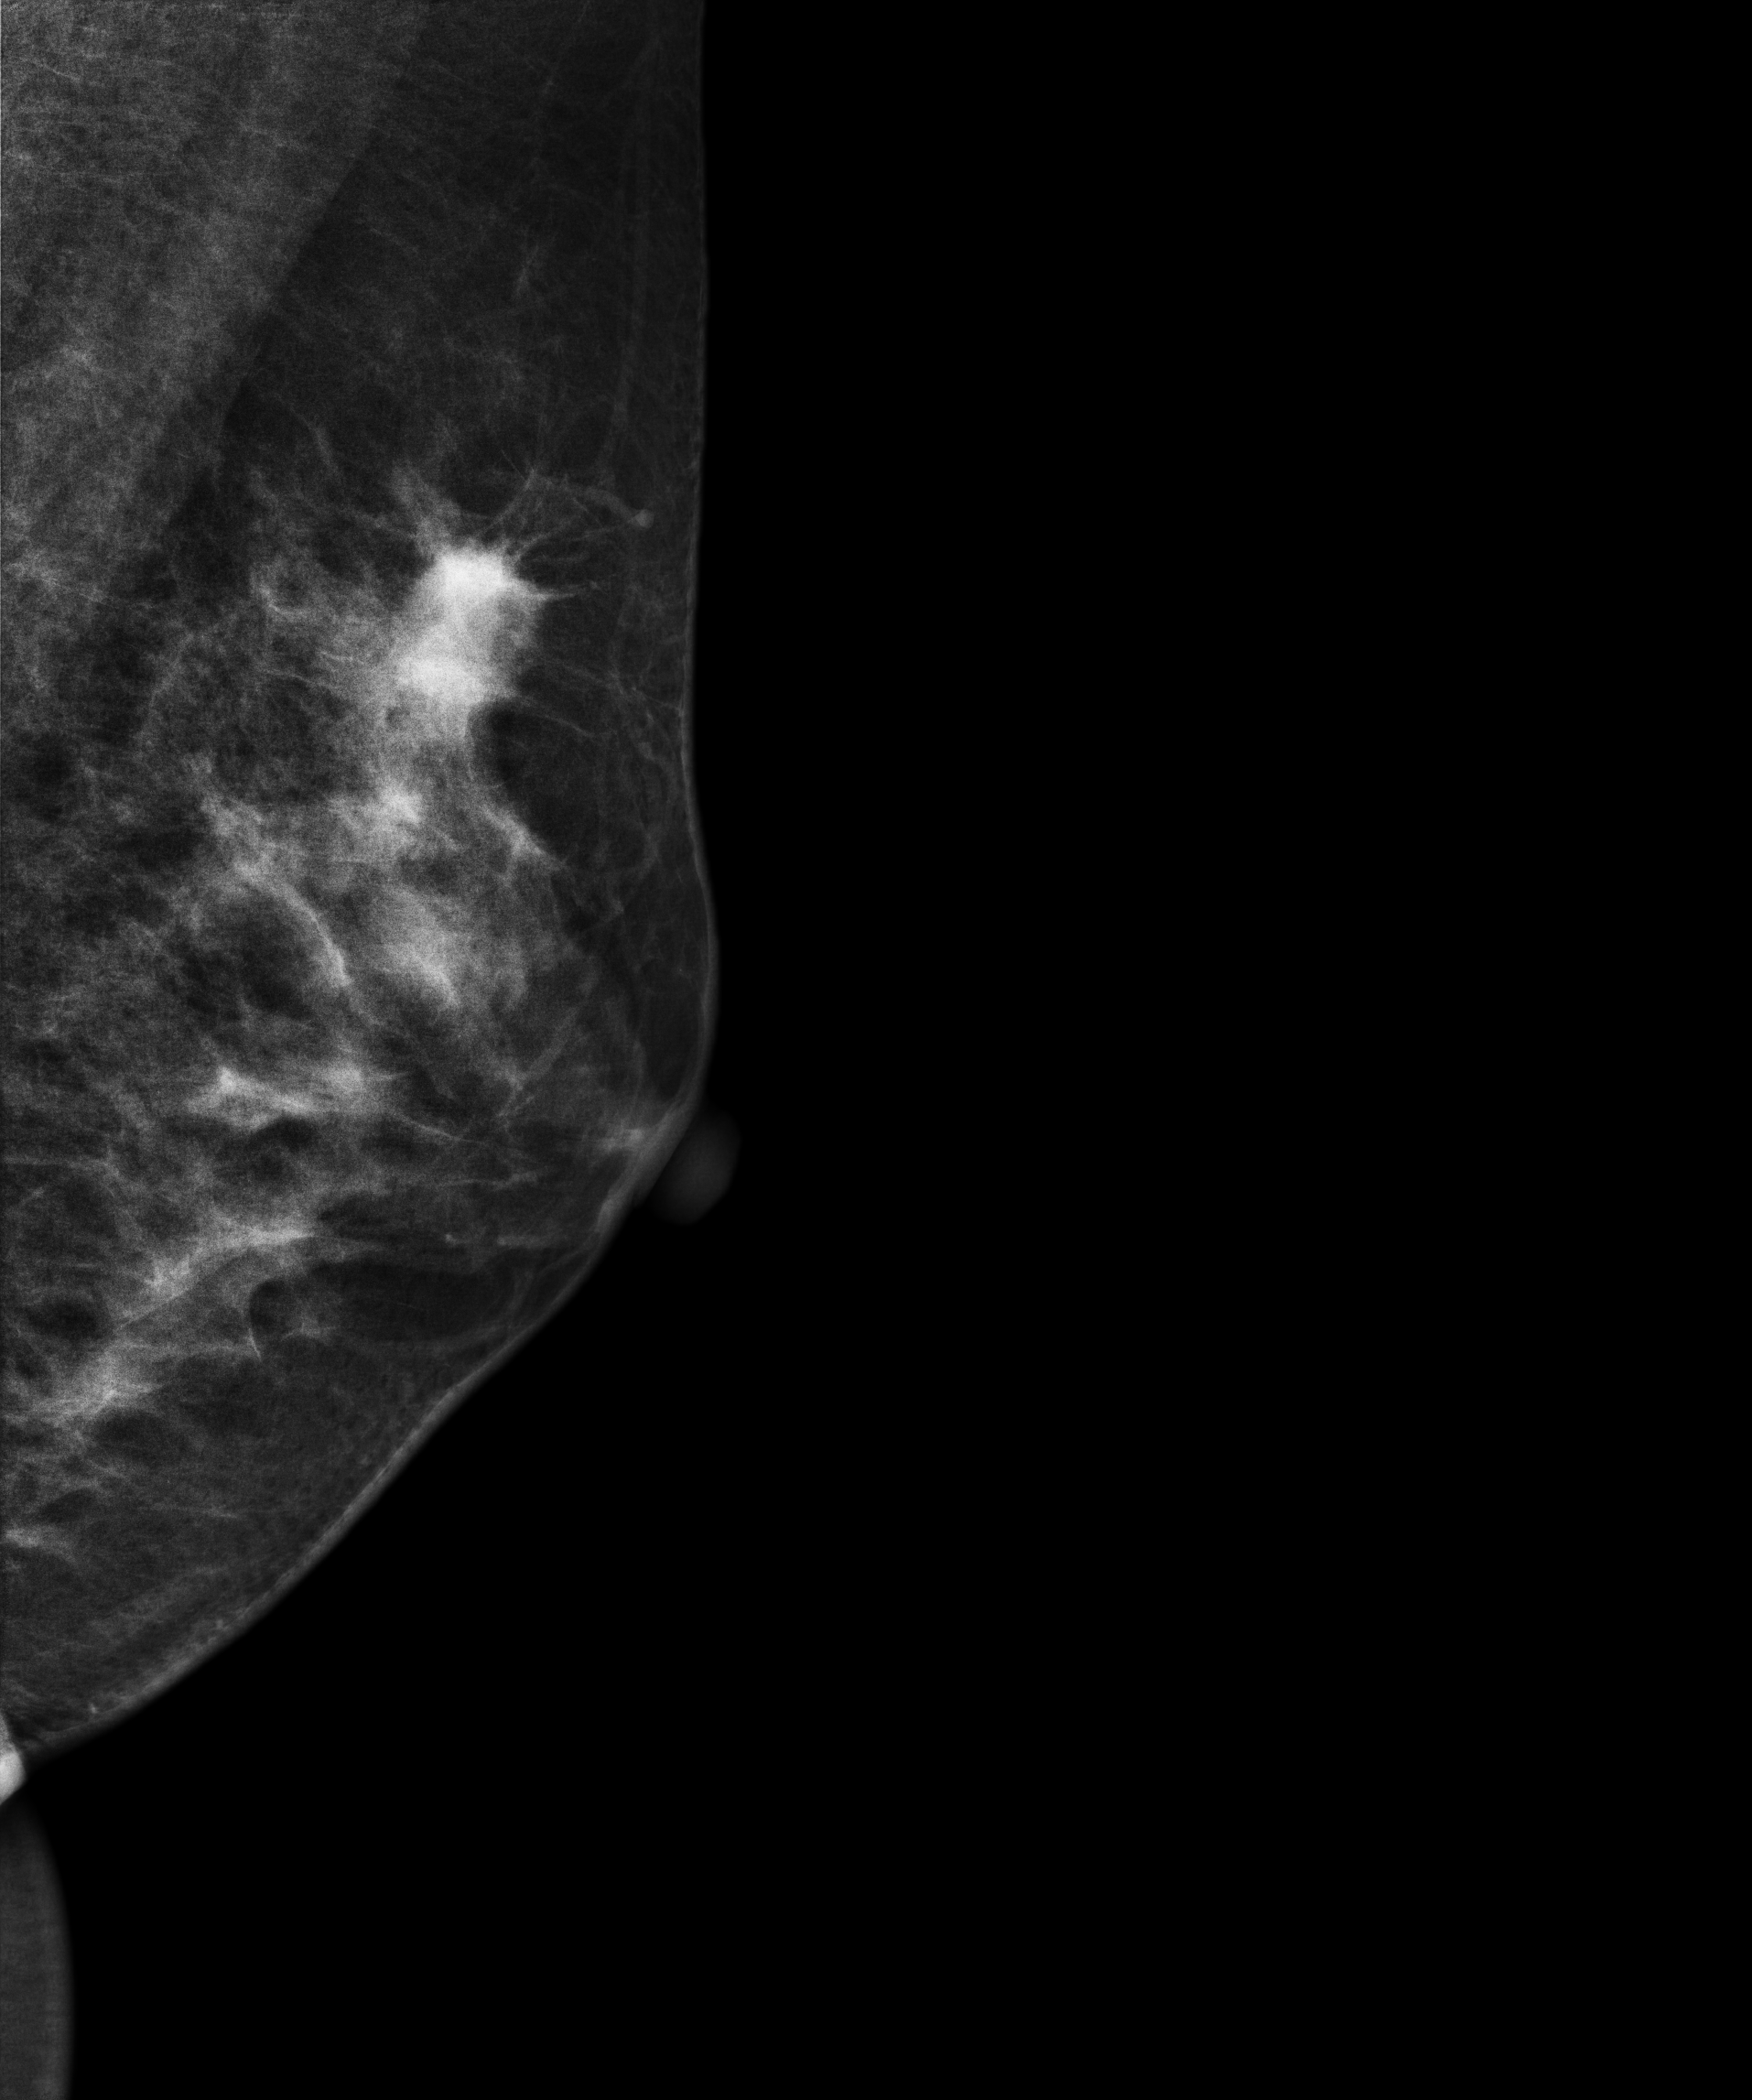
Left-breast mammogram, medio-lateral oblique. Patient age 33.
This breast has a mass, biopsy-confirmed malignant. Molecular subtype: luminal A.